Left-breast mammogram, cranio-caudal. Patient age 50.
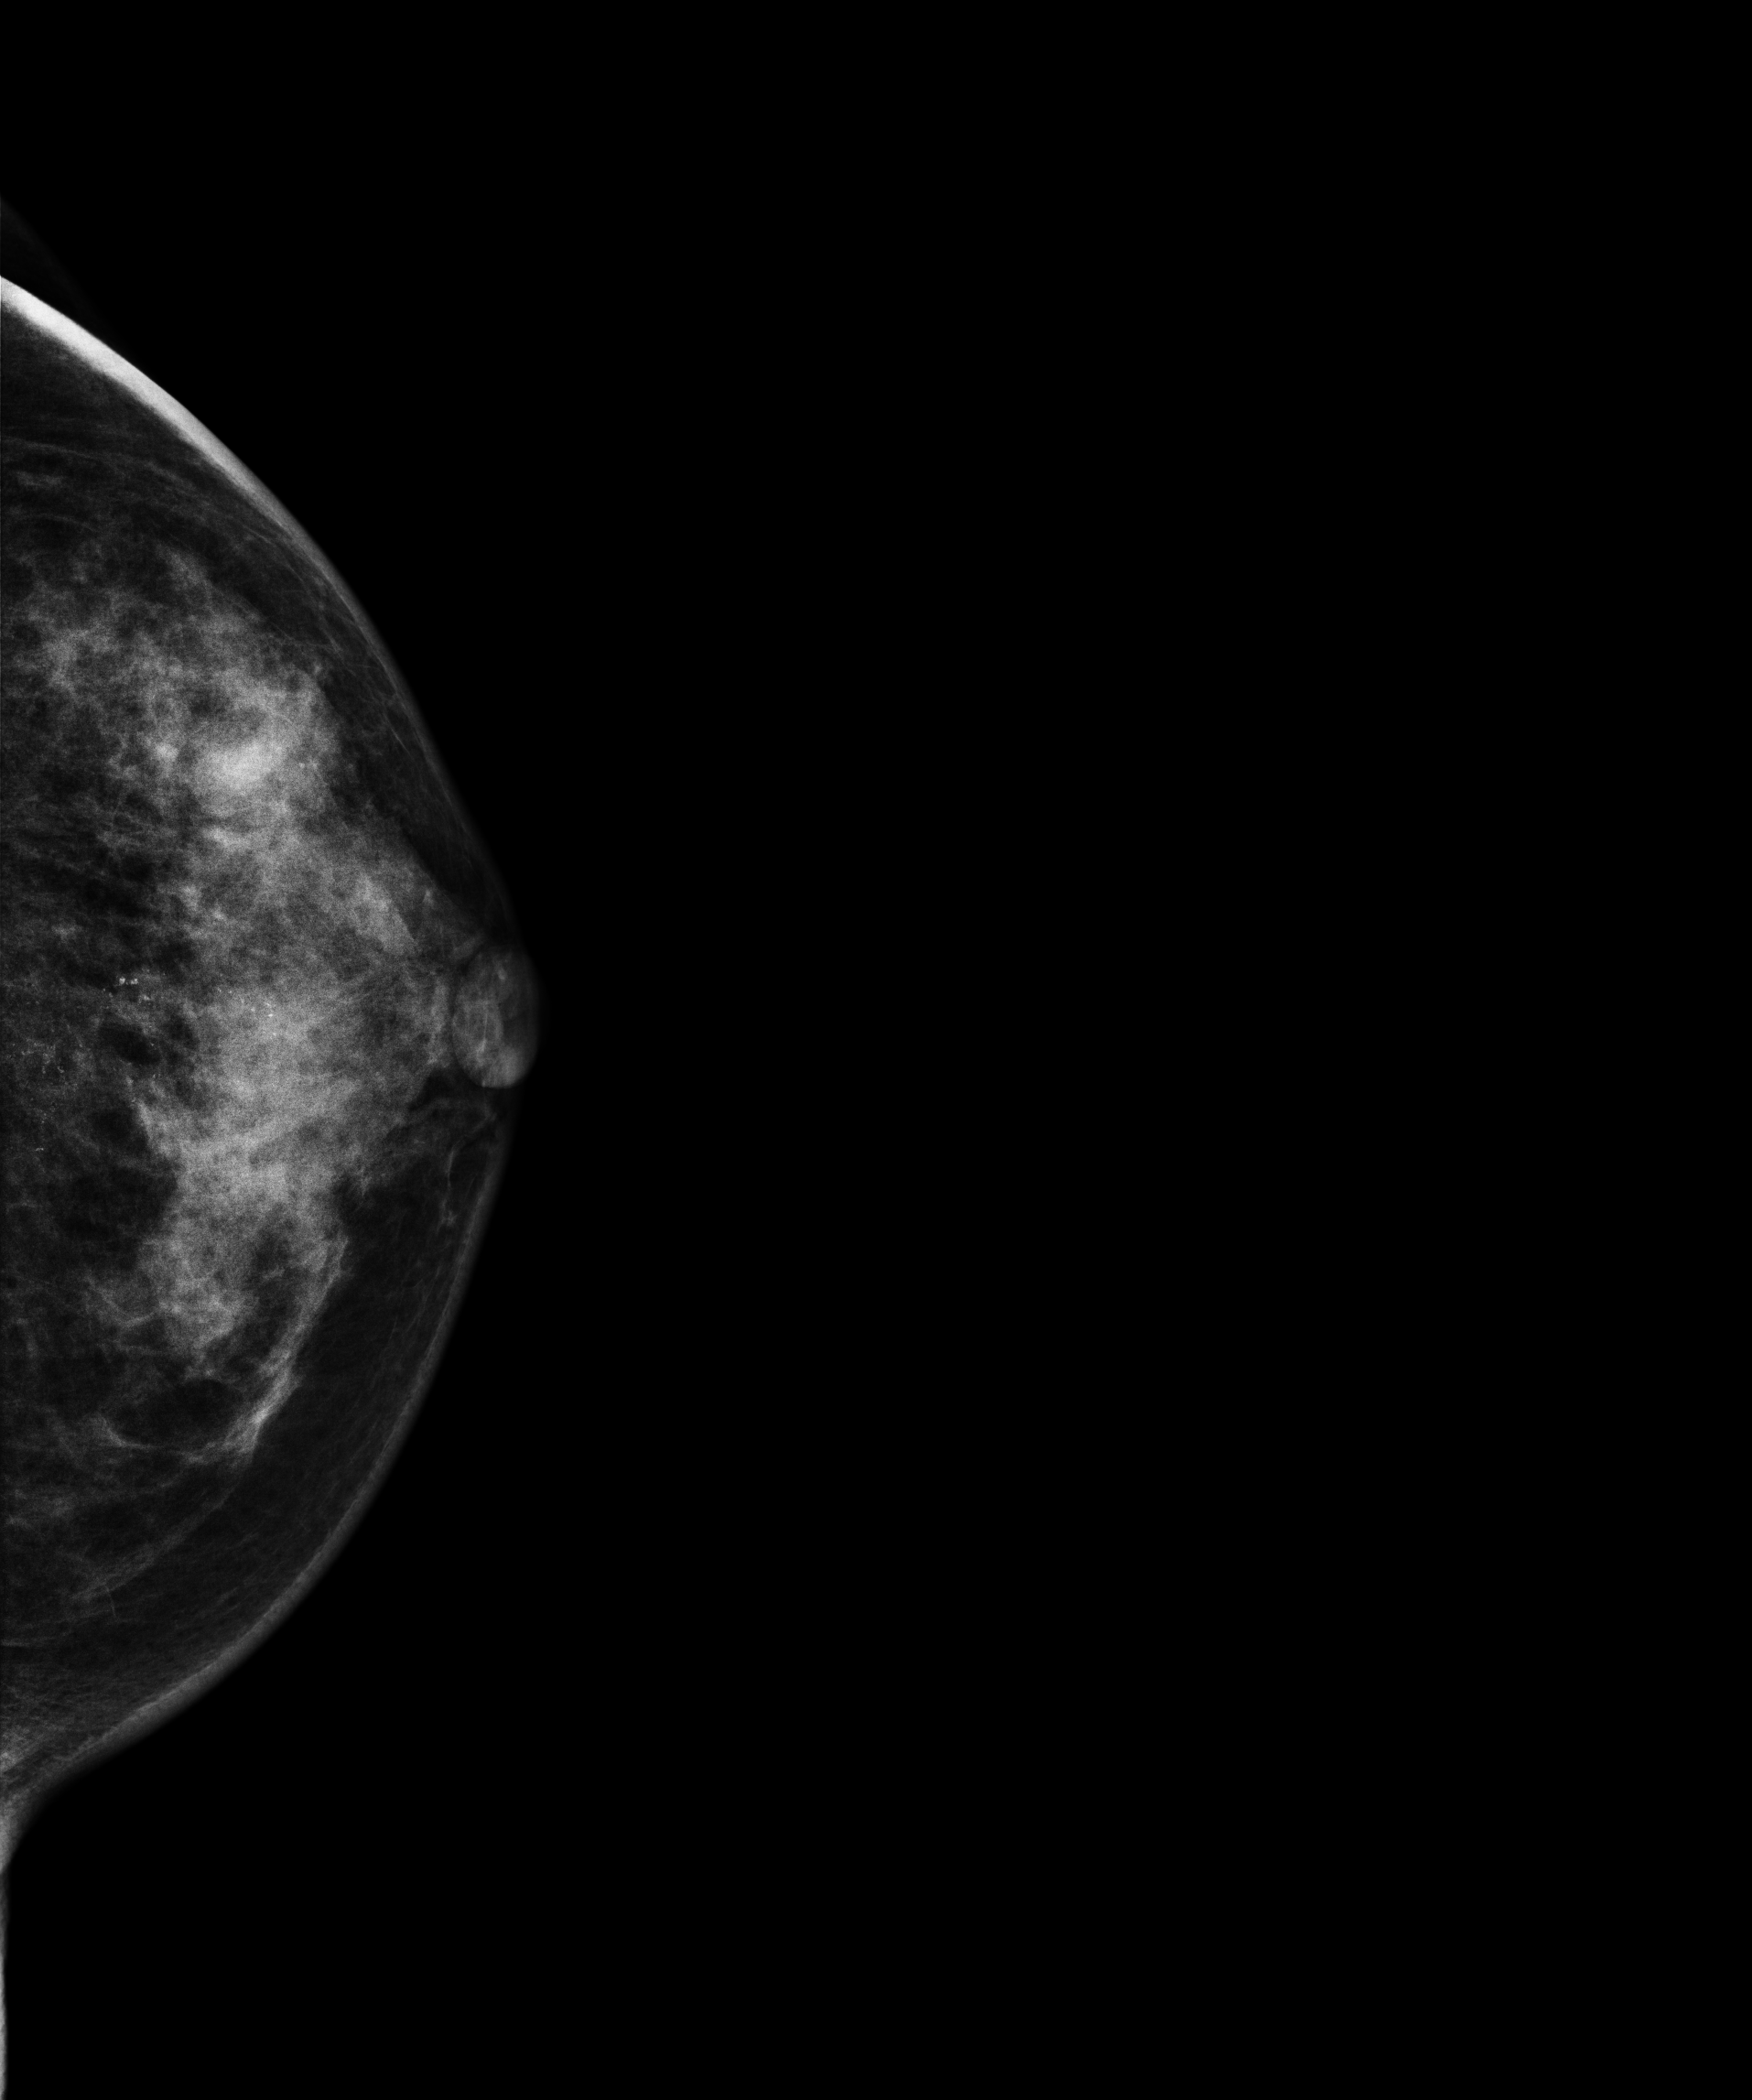
This breast has calcifications, pathology-confirmed malignant.